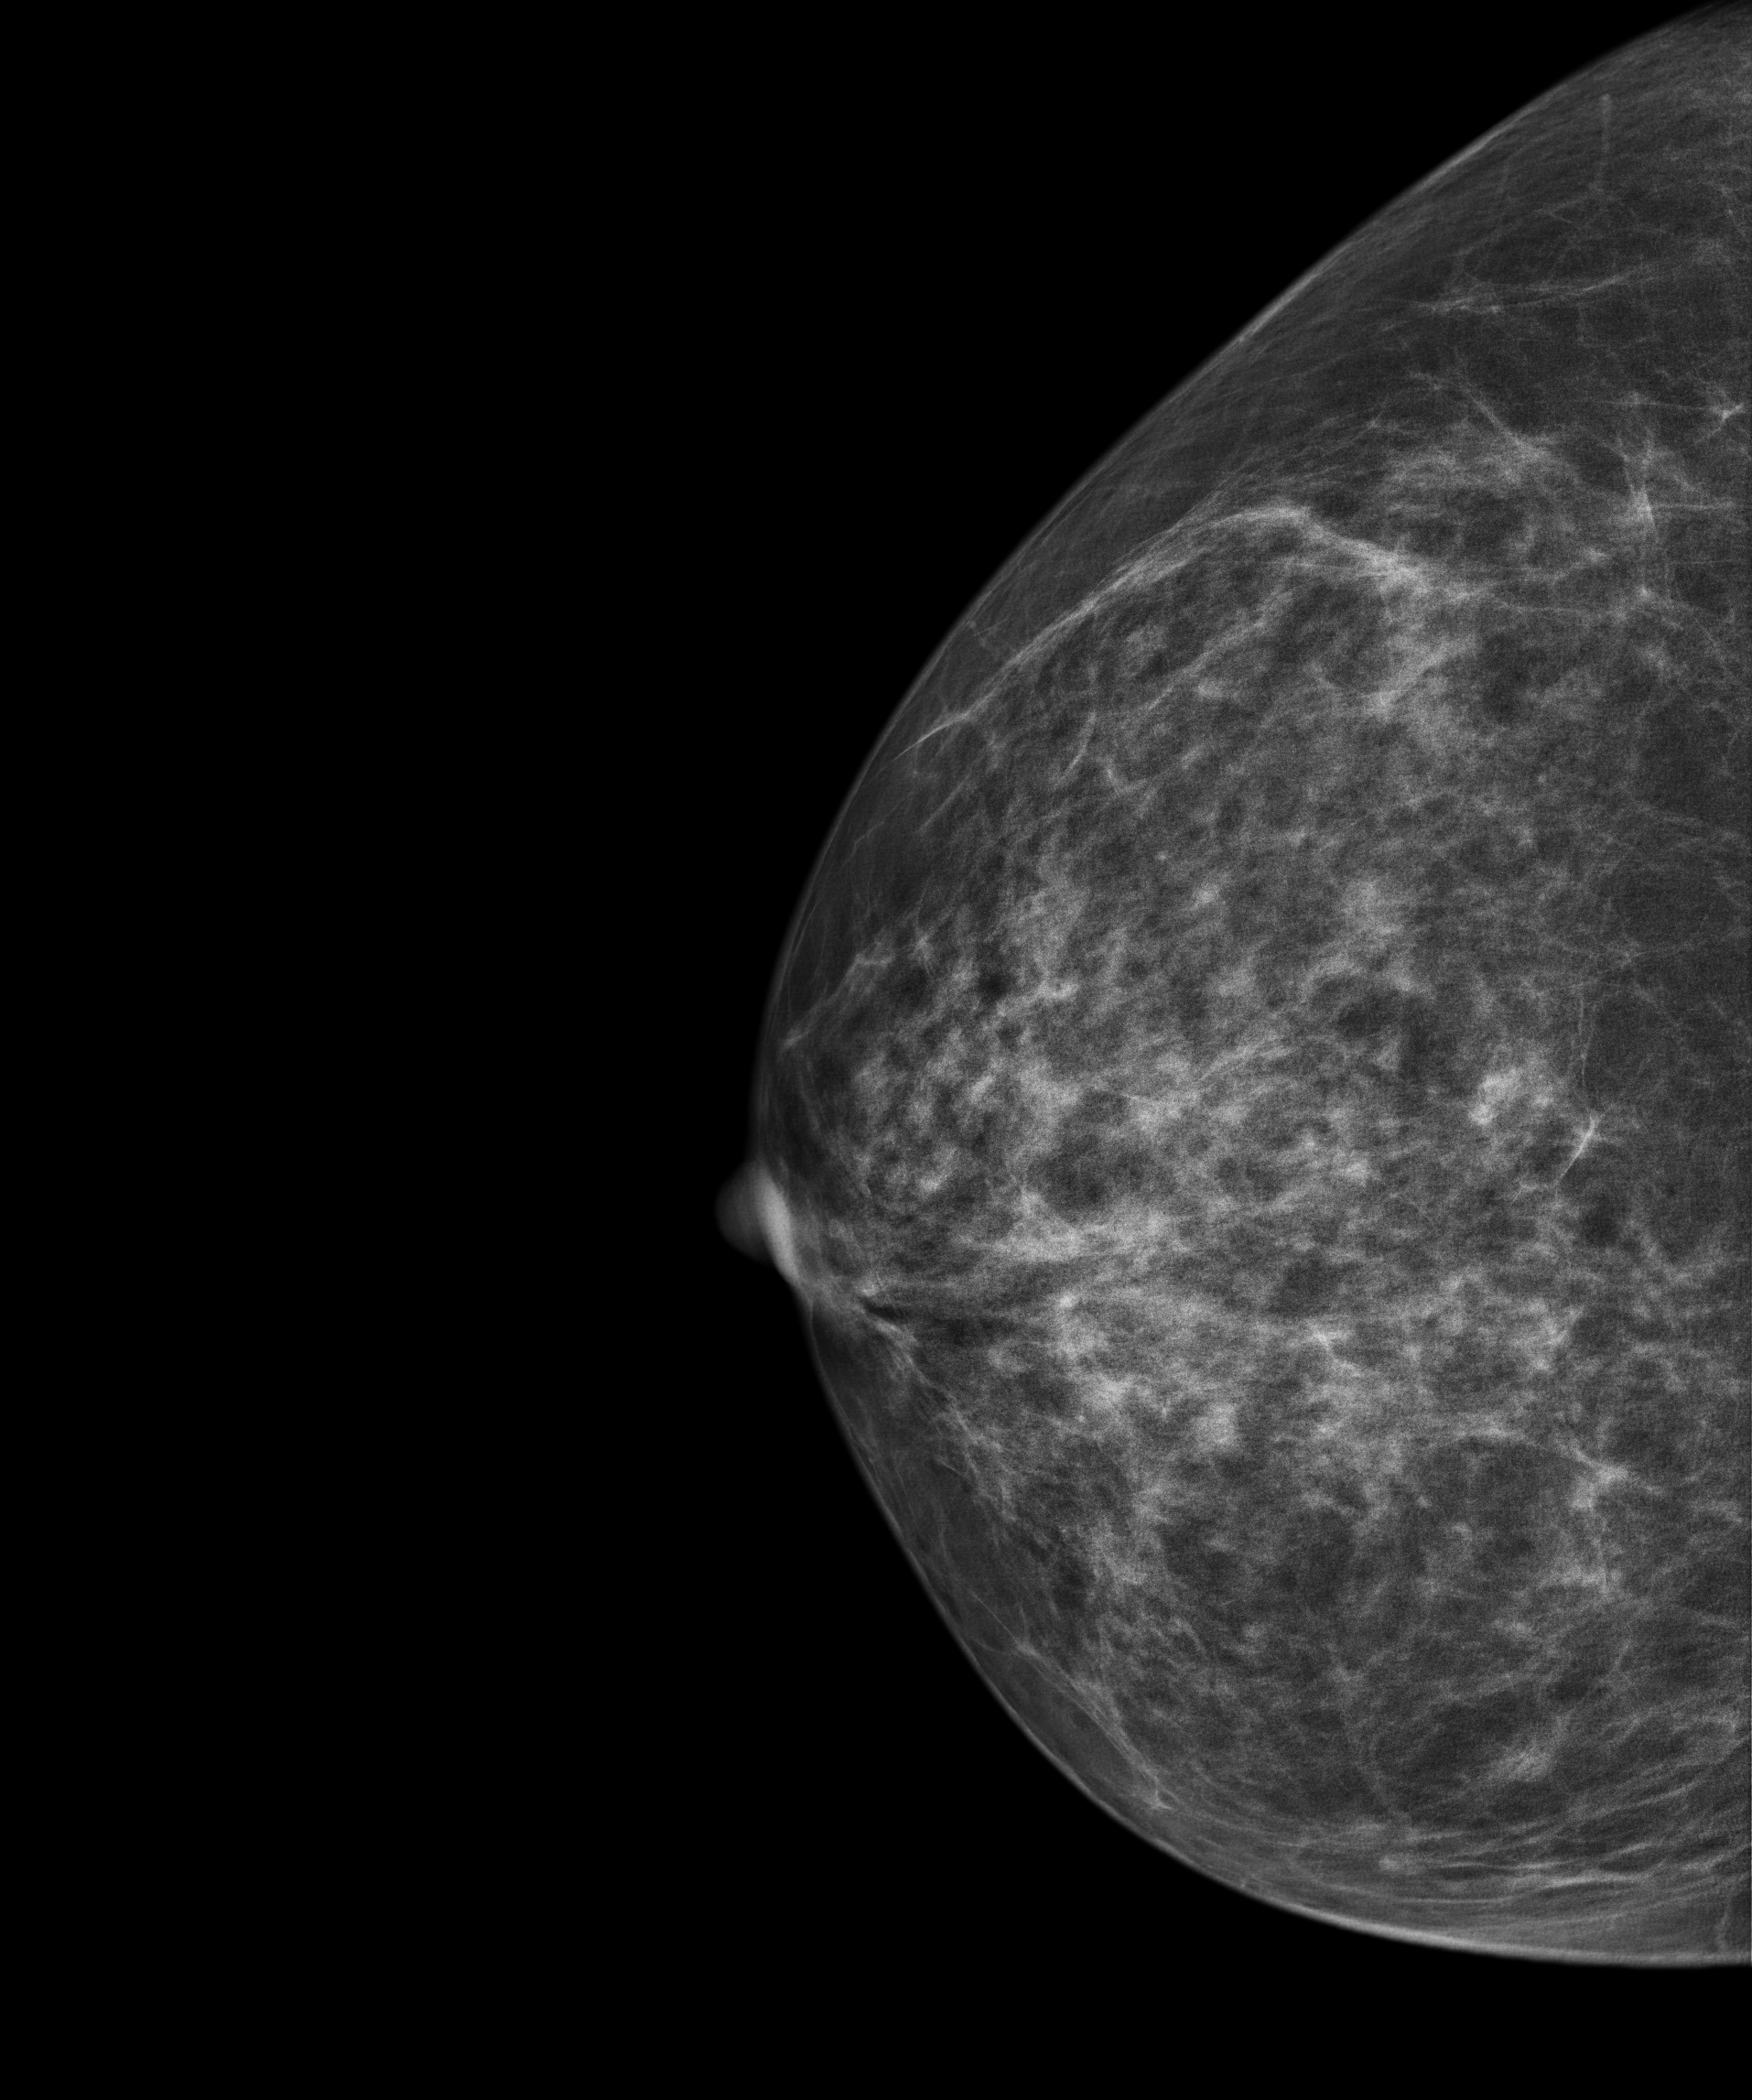
Mammogram — right cranio-caudal. Patient age 52.
Contralateral breast — no documented abnormality on this side.